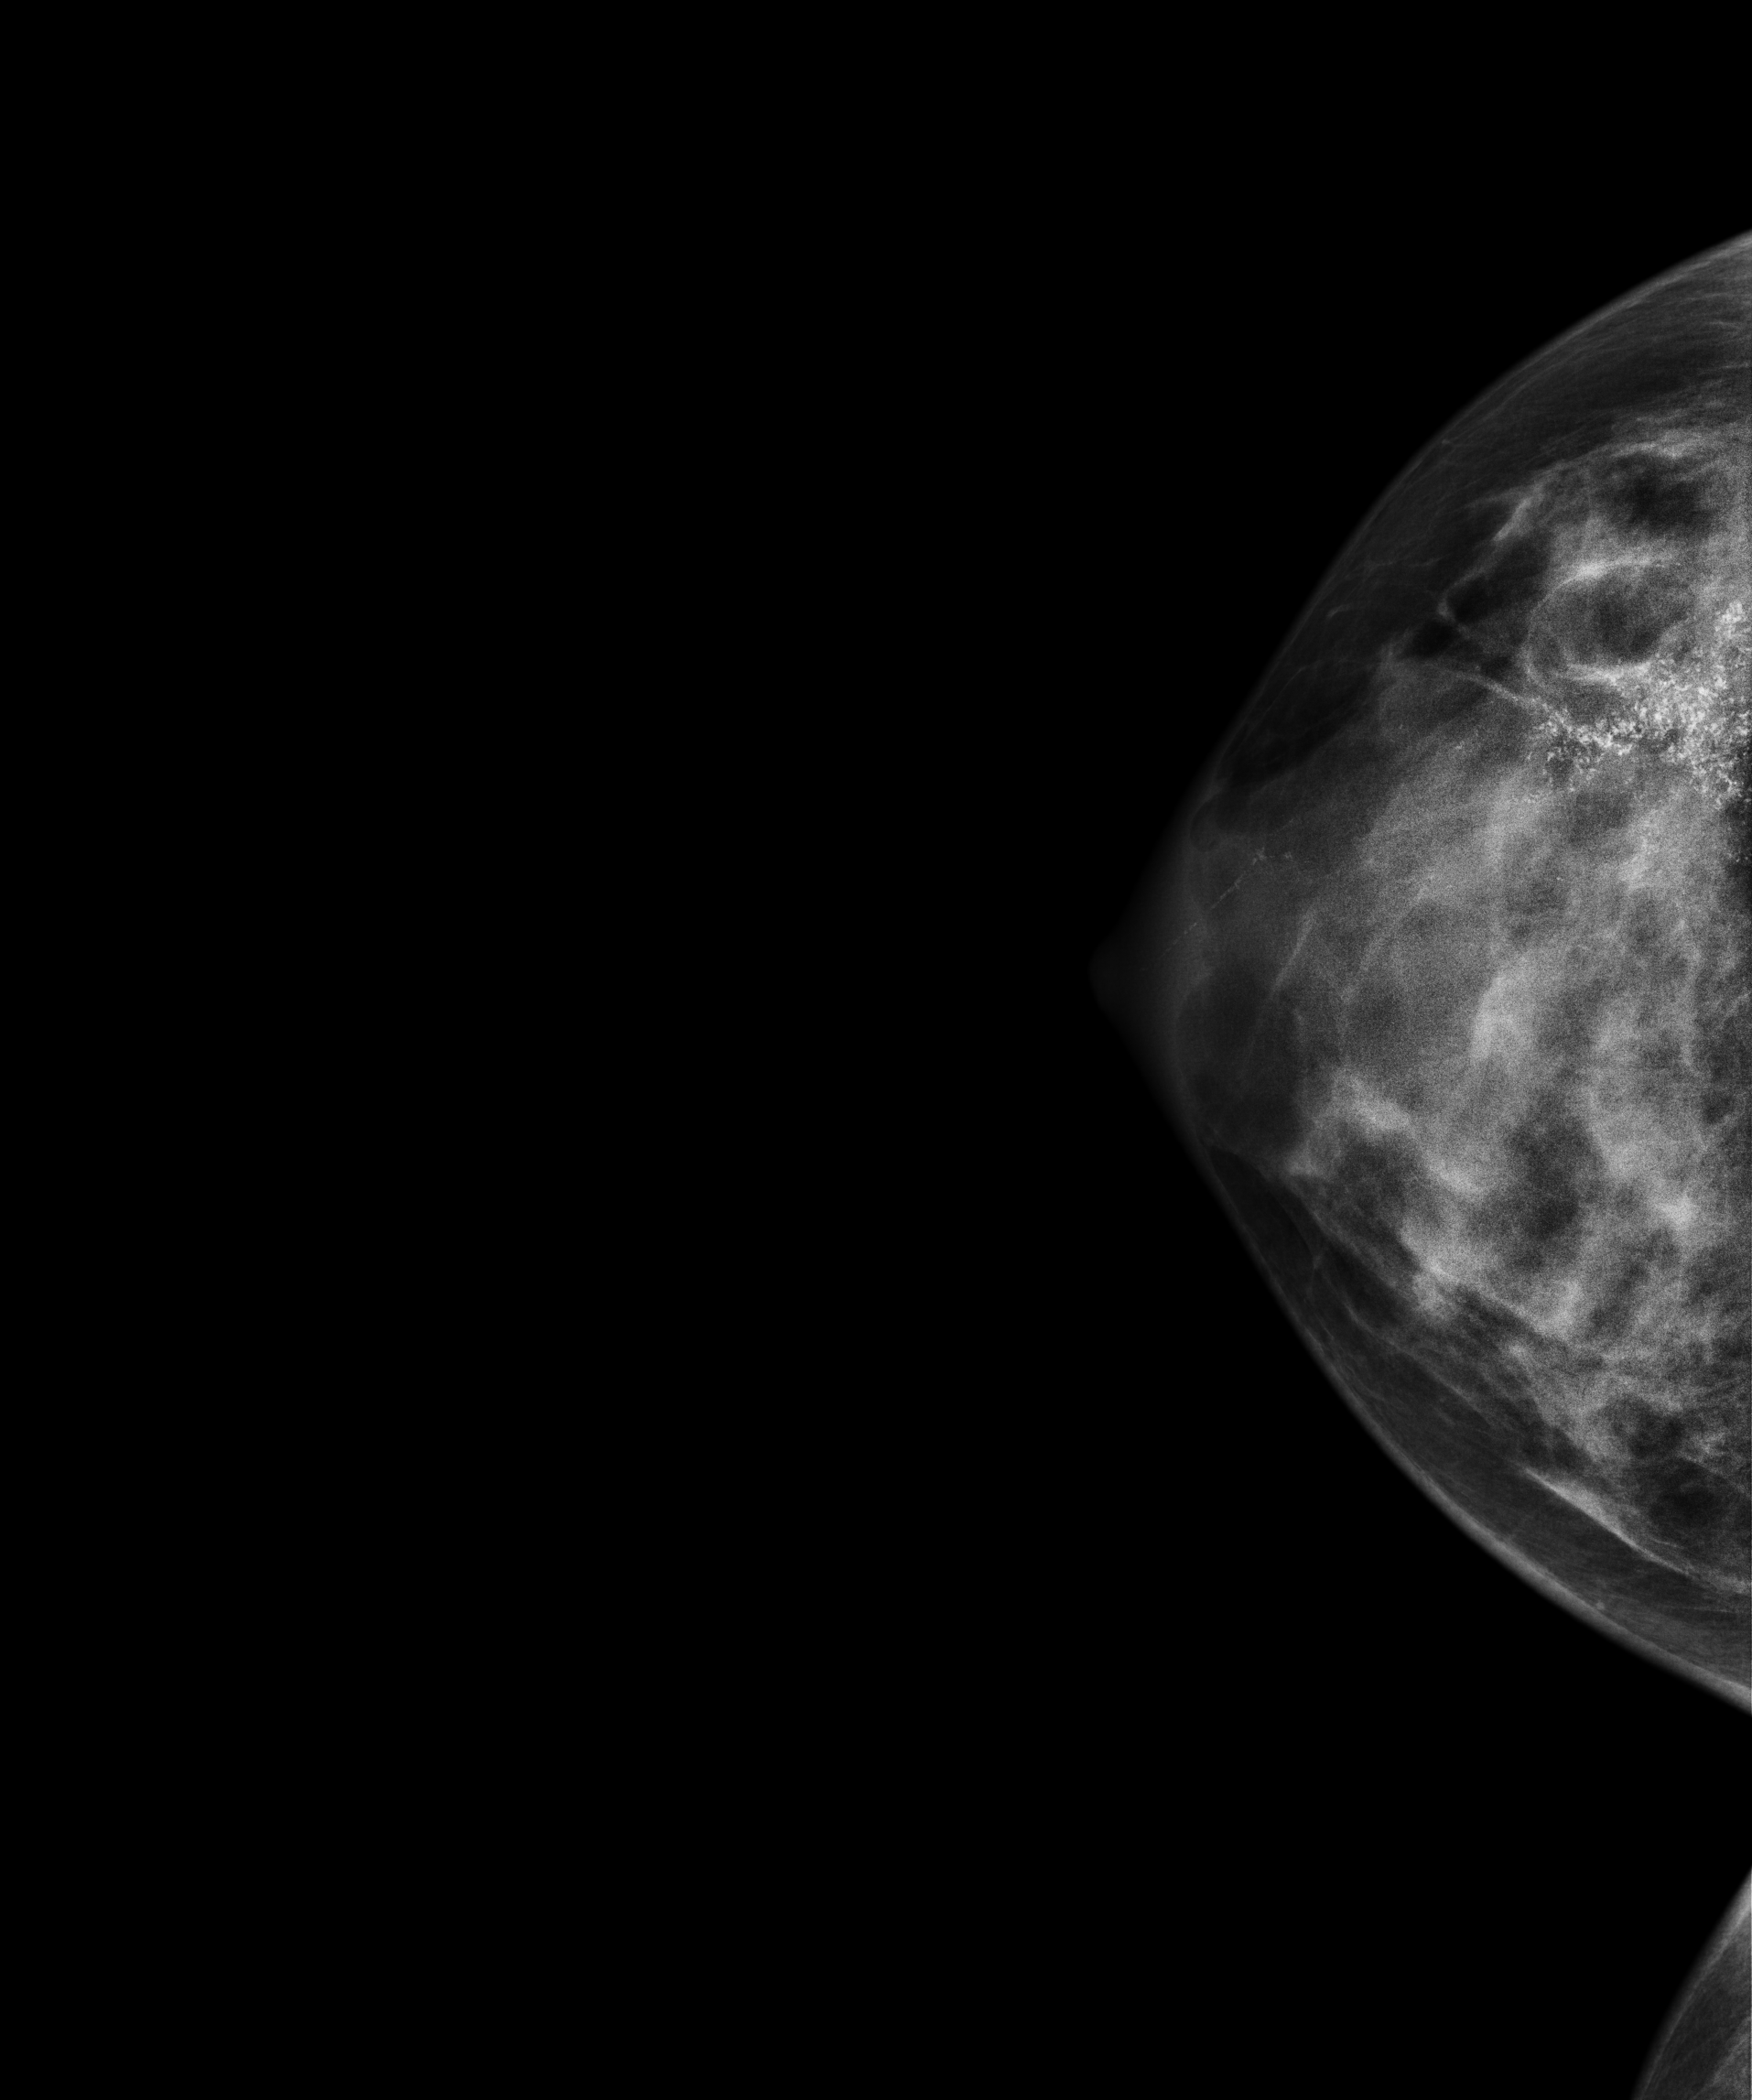
Mammogram, right breast, cranio-caudal view. 25 y/o patient.
This breast has calcifications, biopsy-proven malignant. Molecular subtype: luminal A.